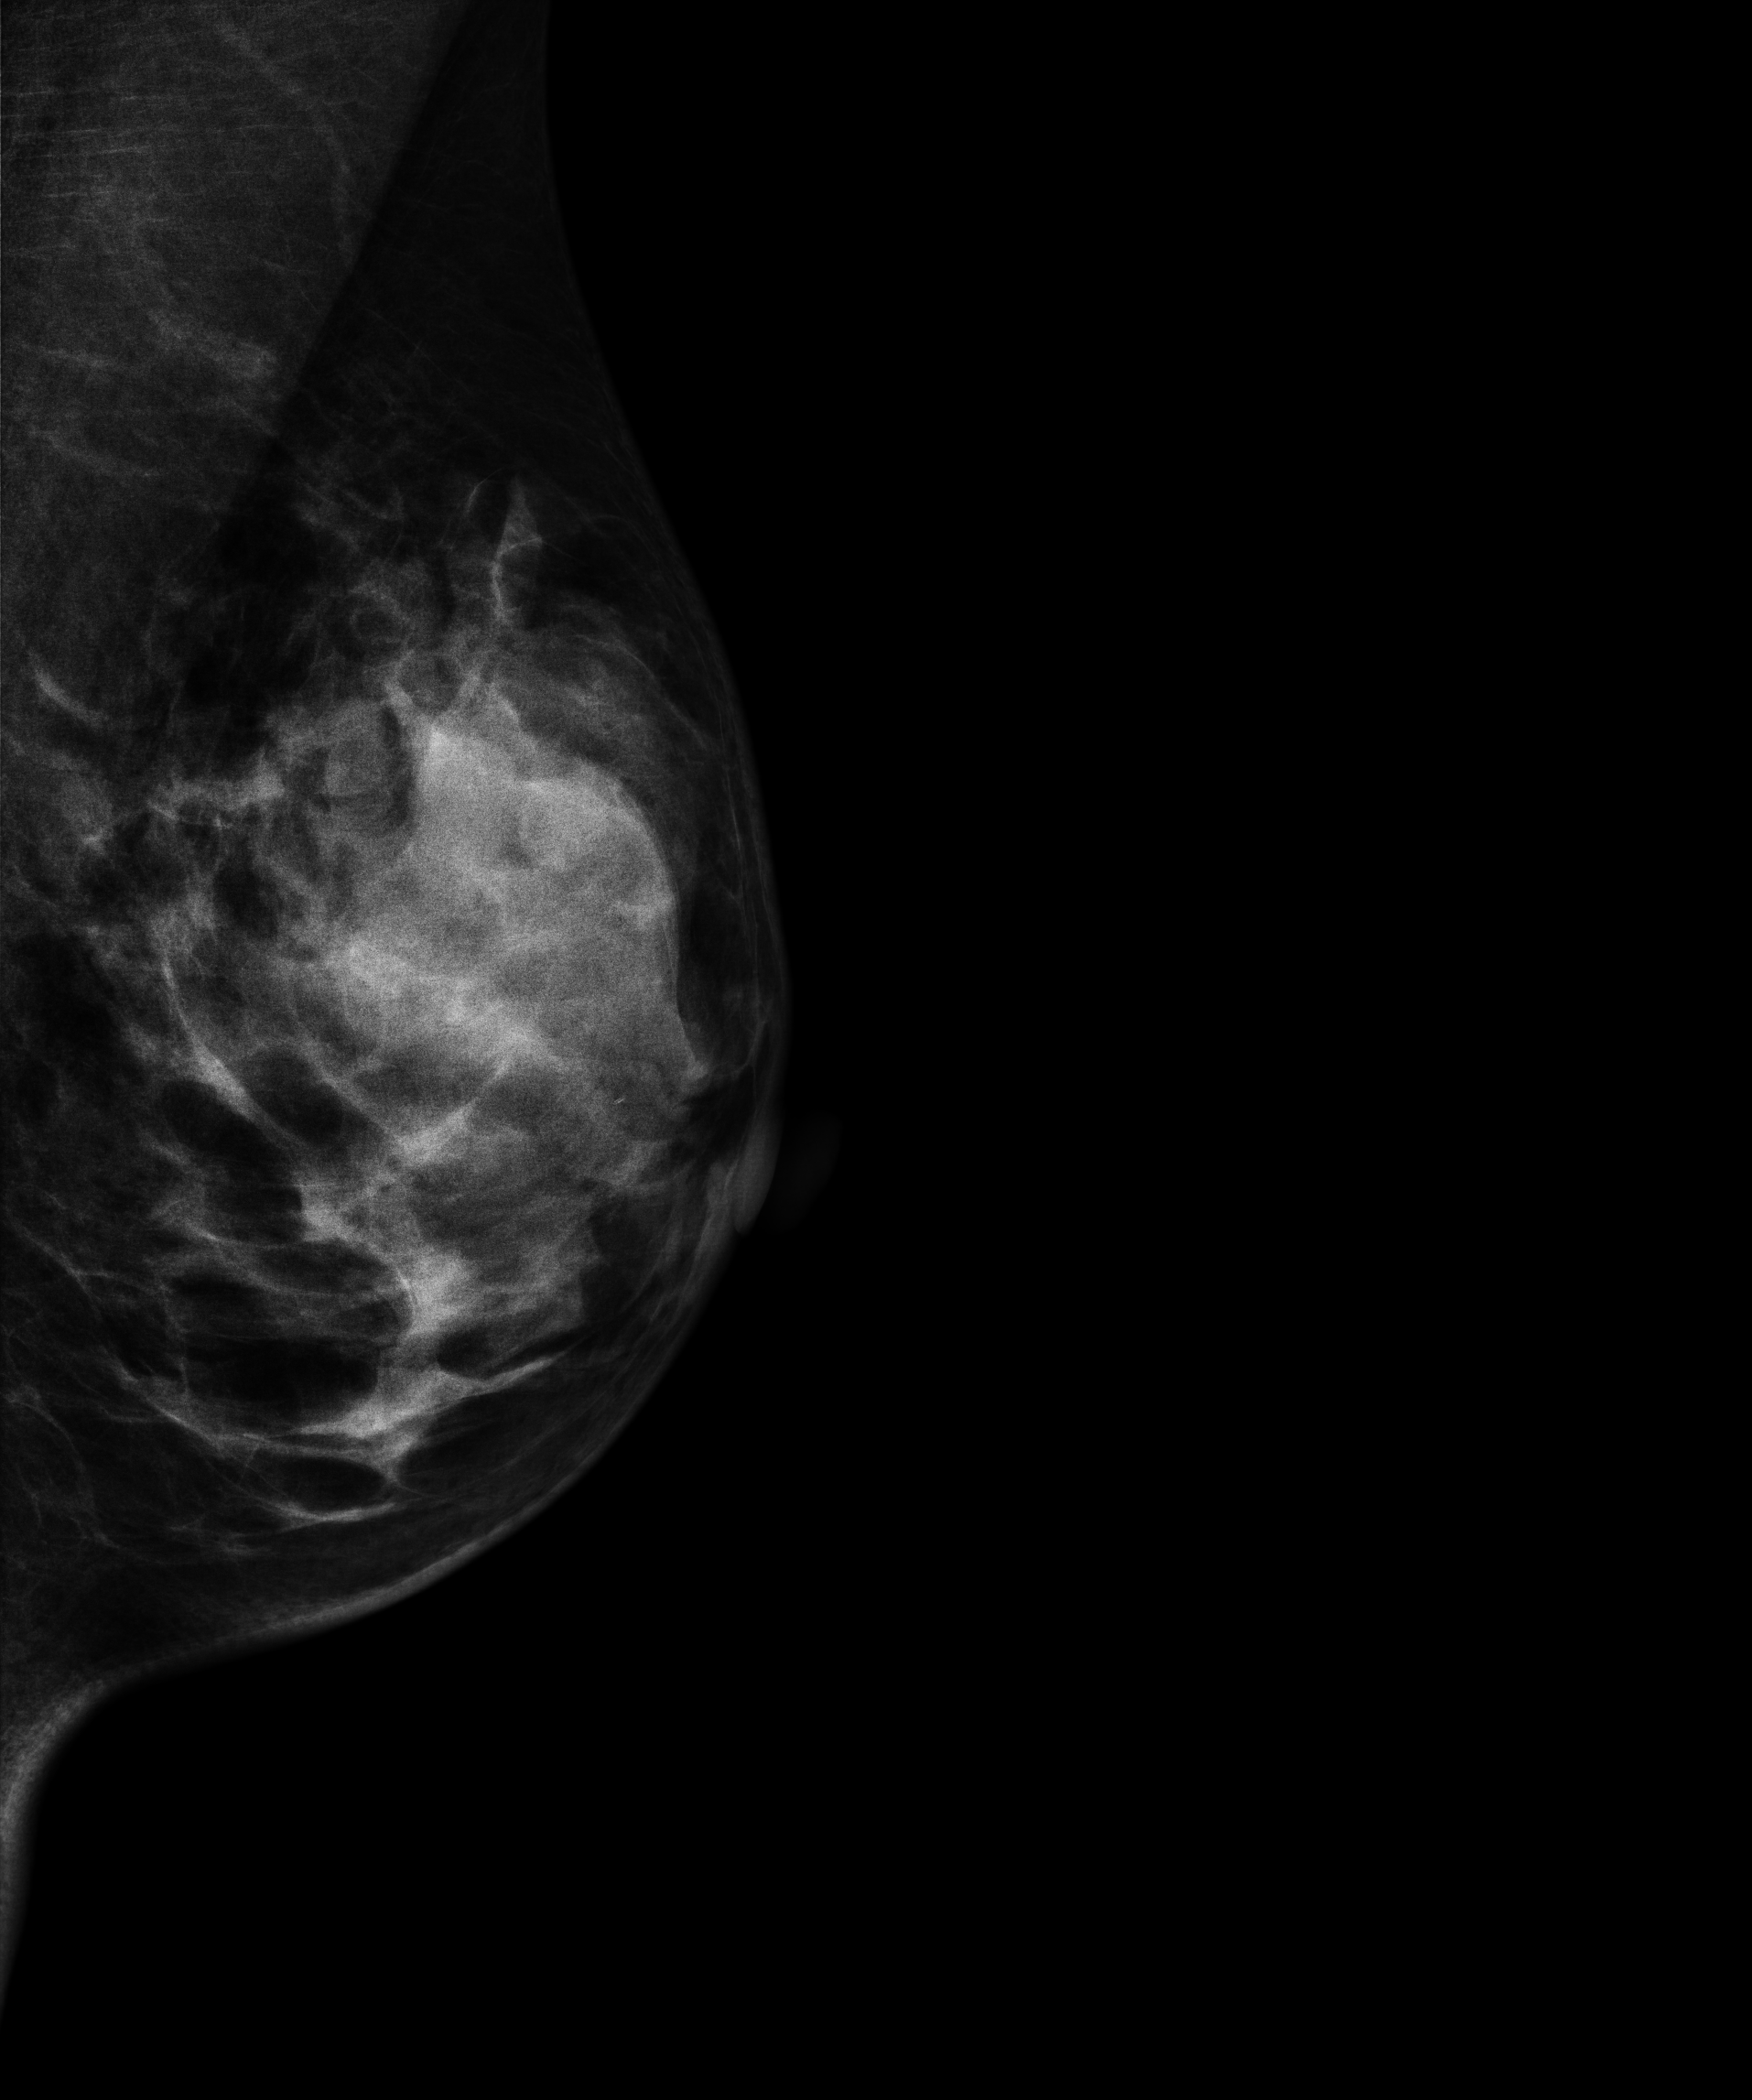
Mammogram — left MLO. 50 y/o patient.
This breast has a mass, pathology-confirmed malignant. Molecular subtype: HER2-enriched.